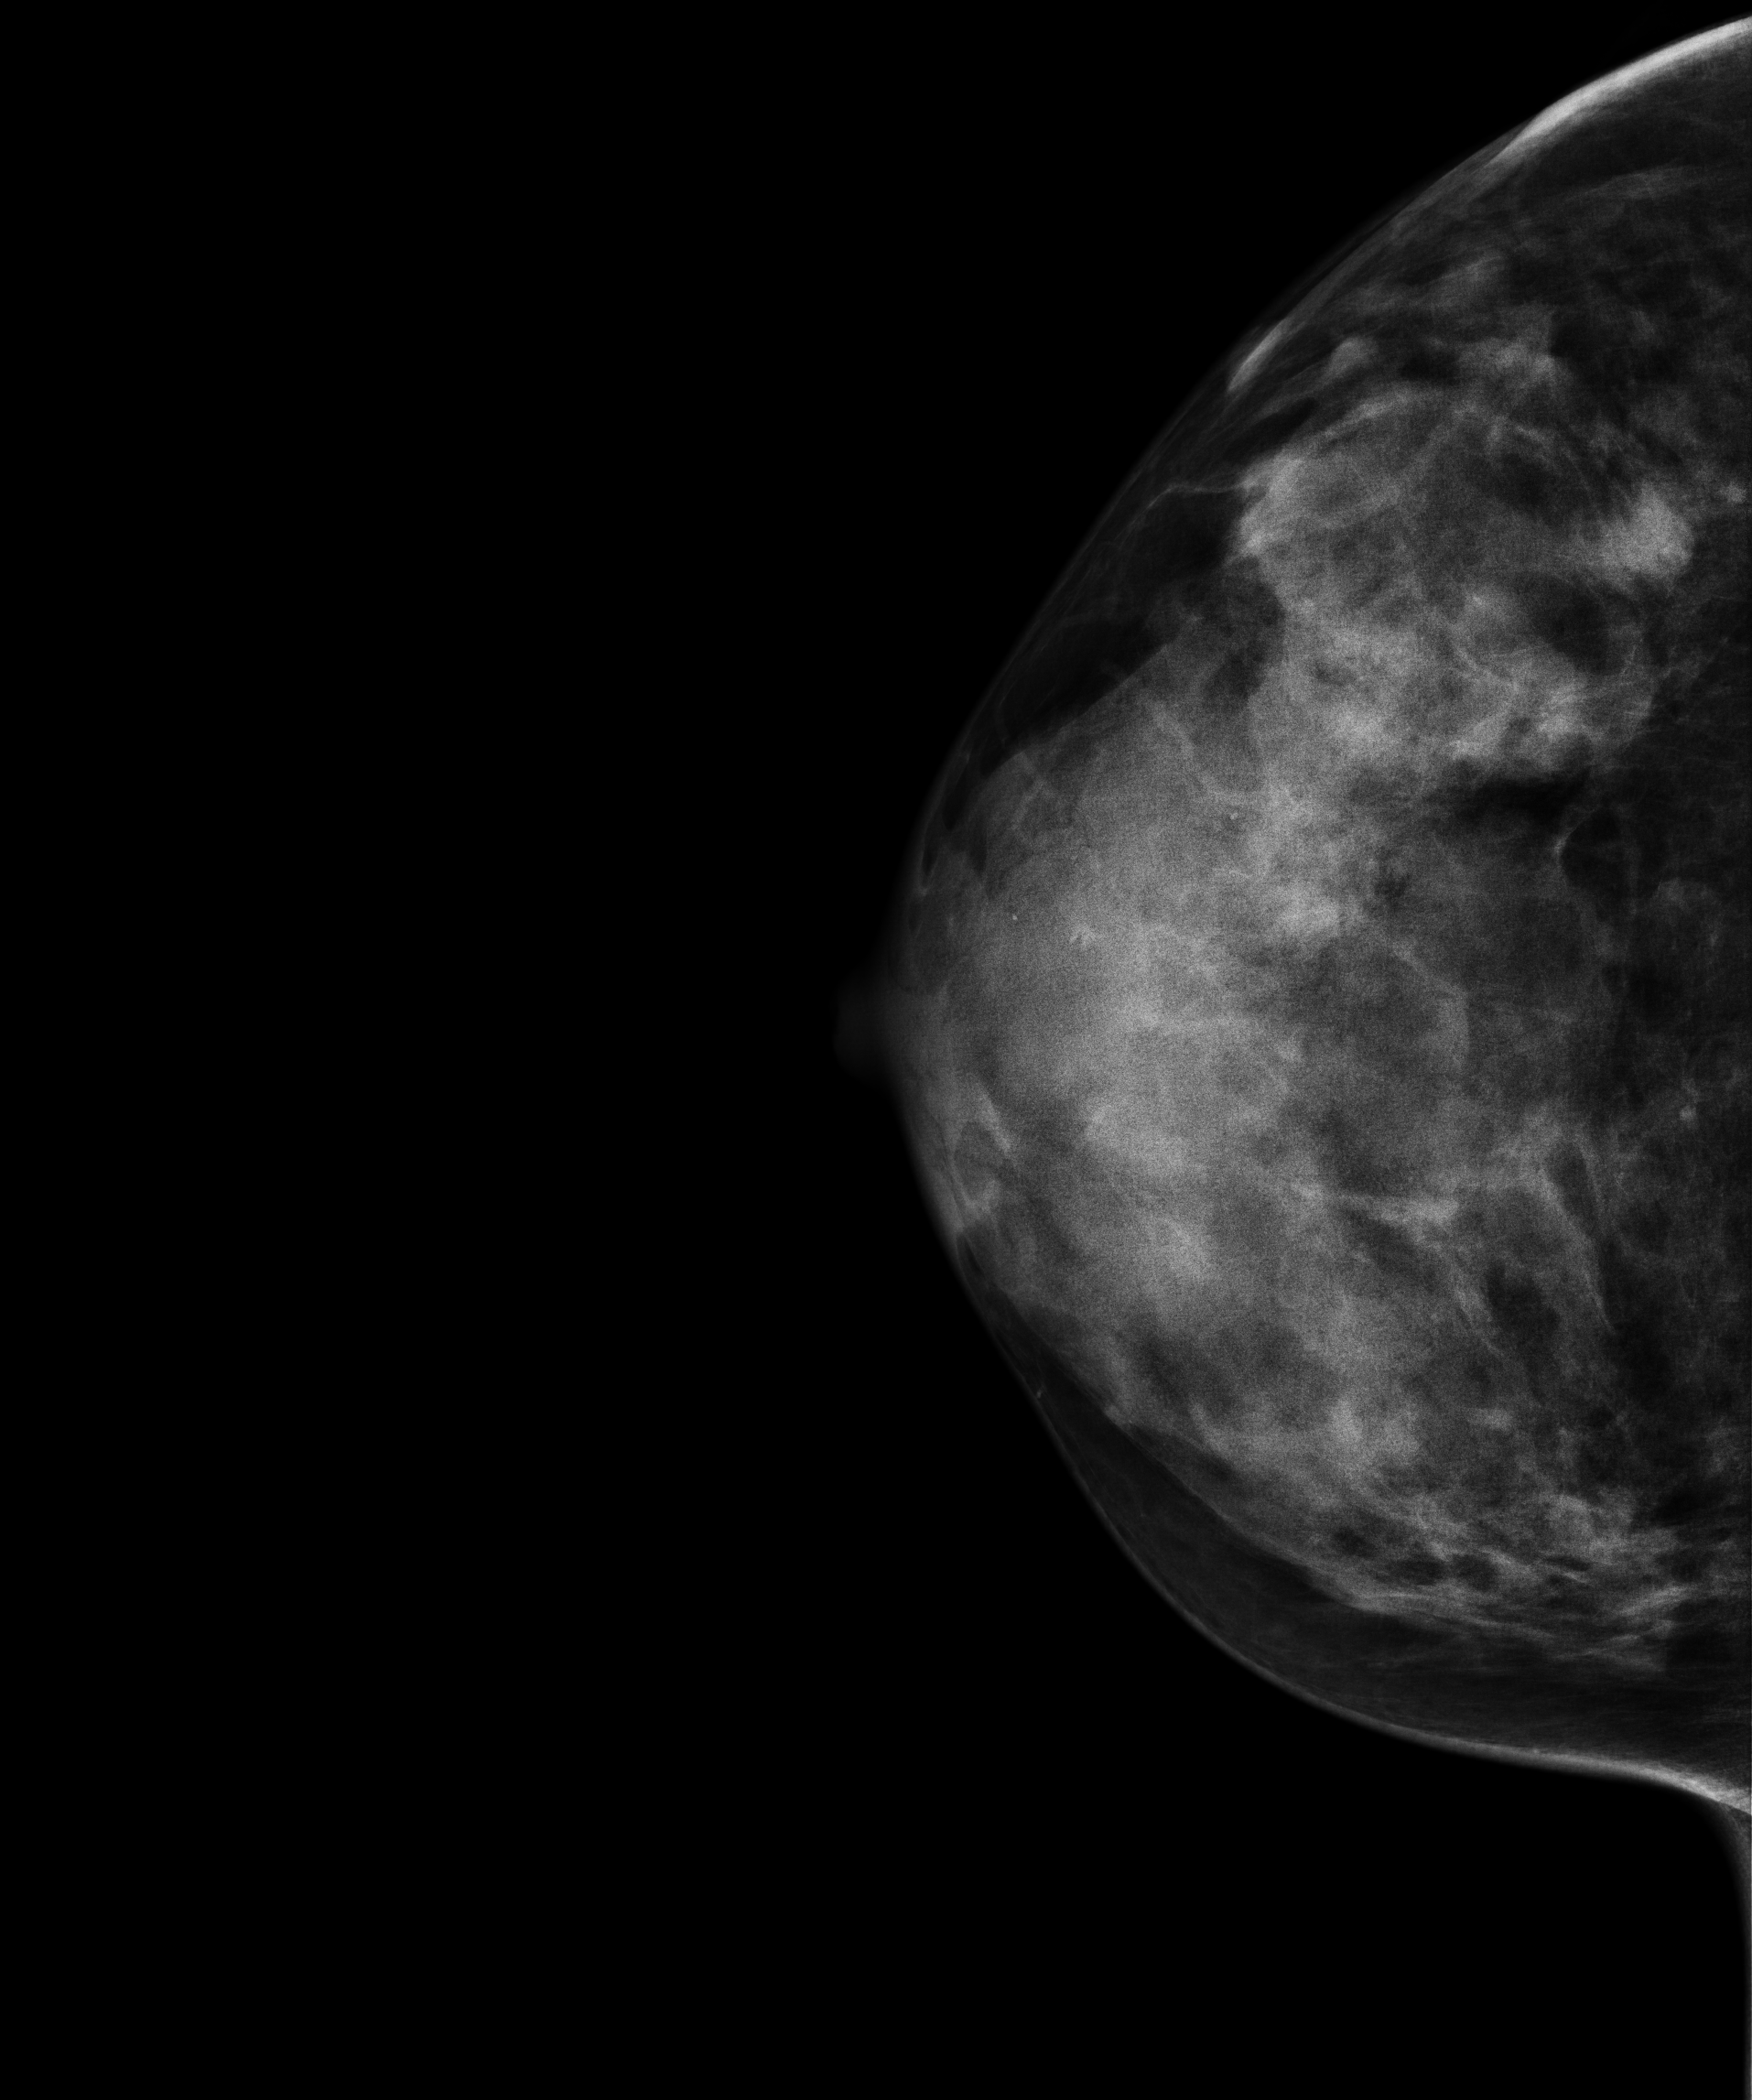
Cranio-caudal mammogram of the right breast. 45-year-old patient.
Contralateral breast — no documented abnormality on this side.